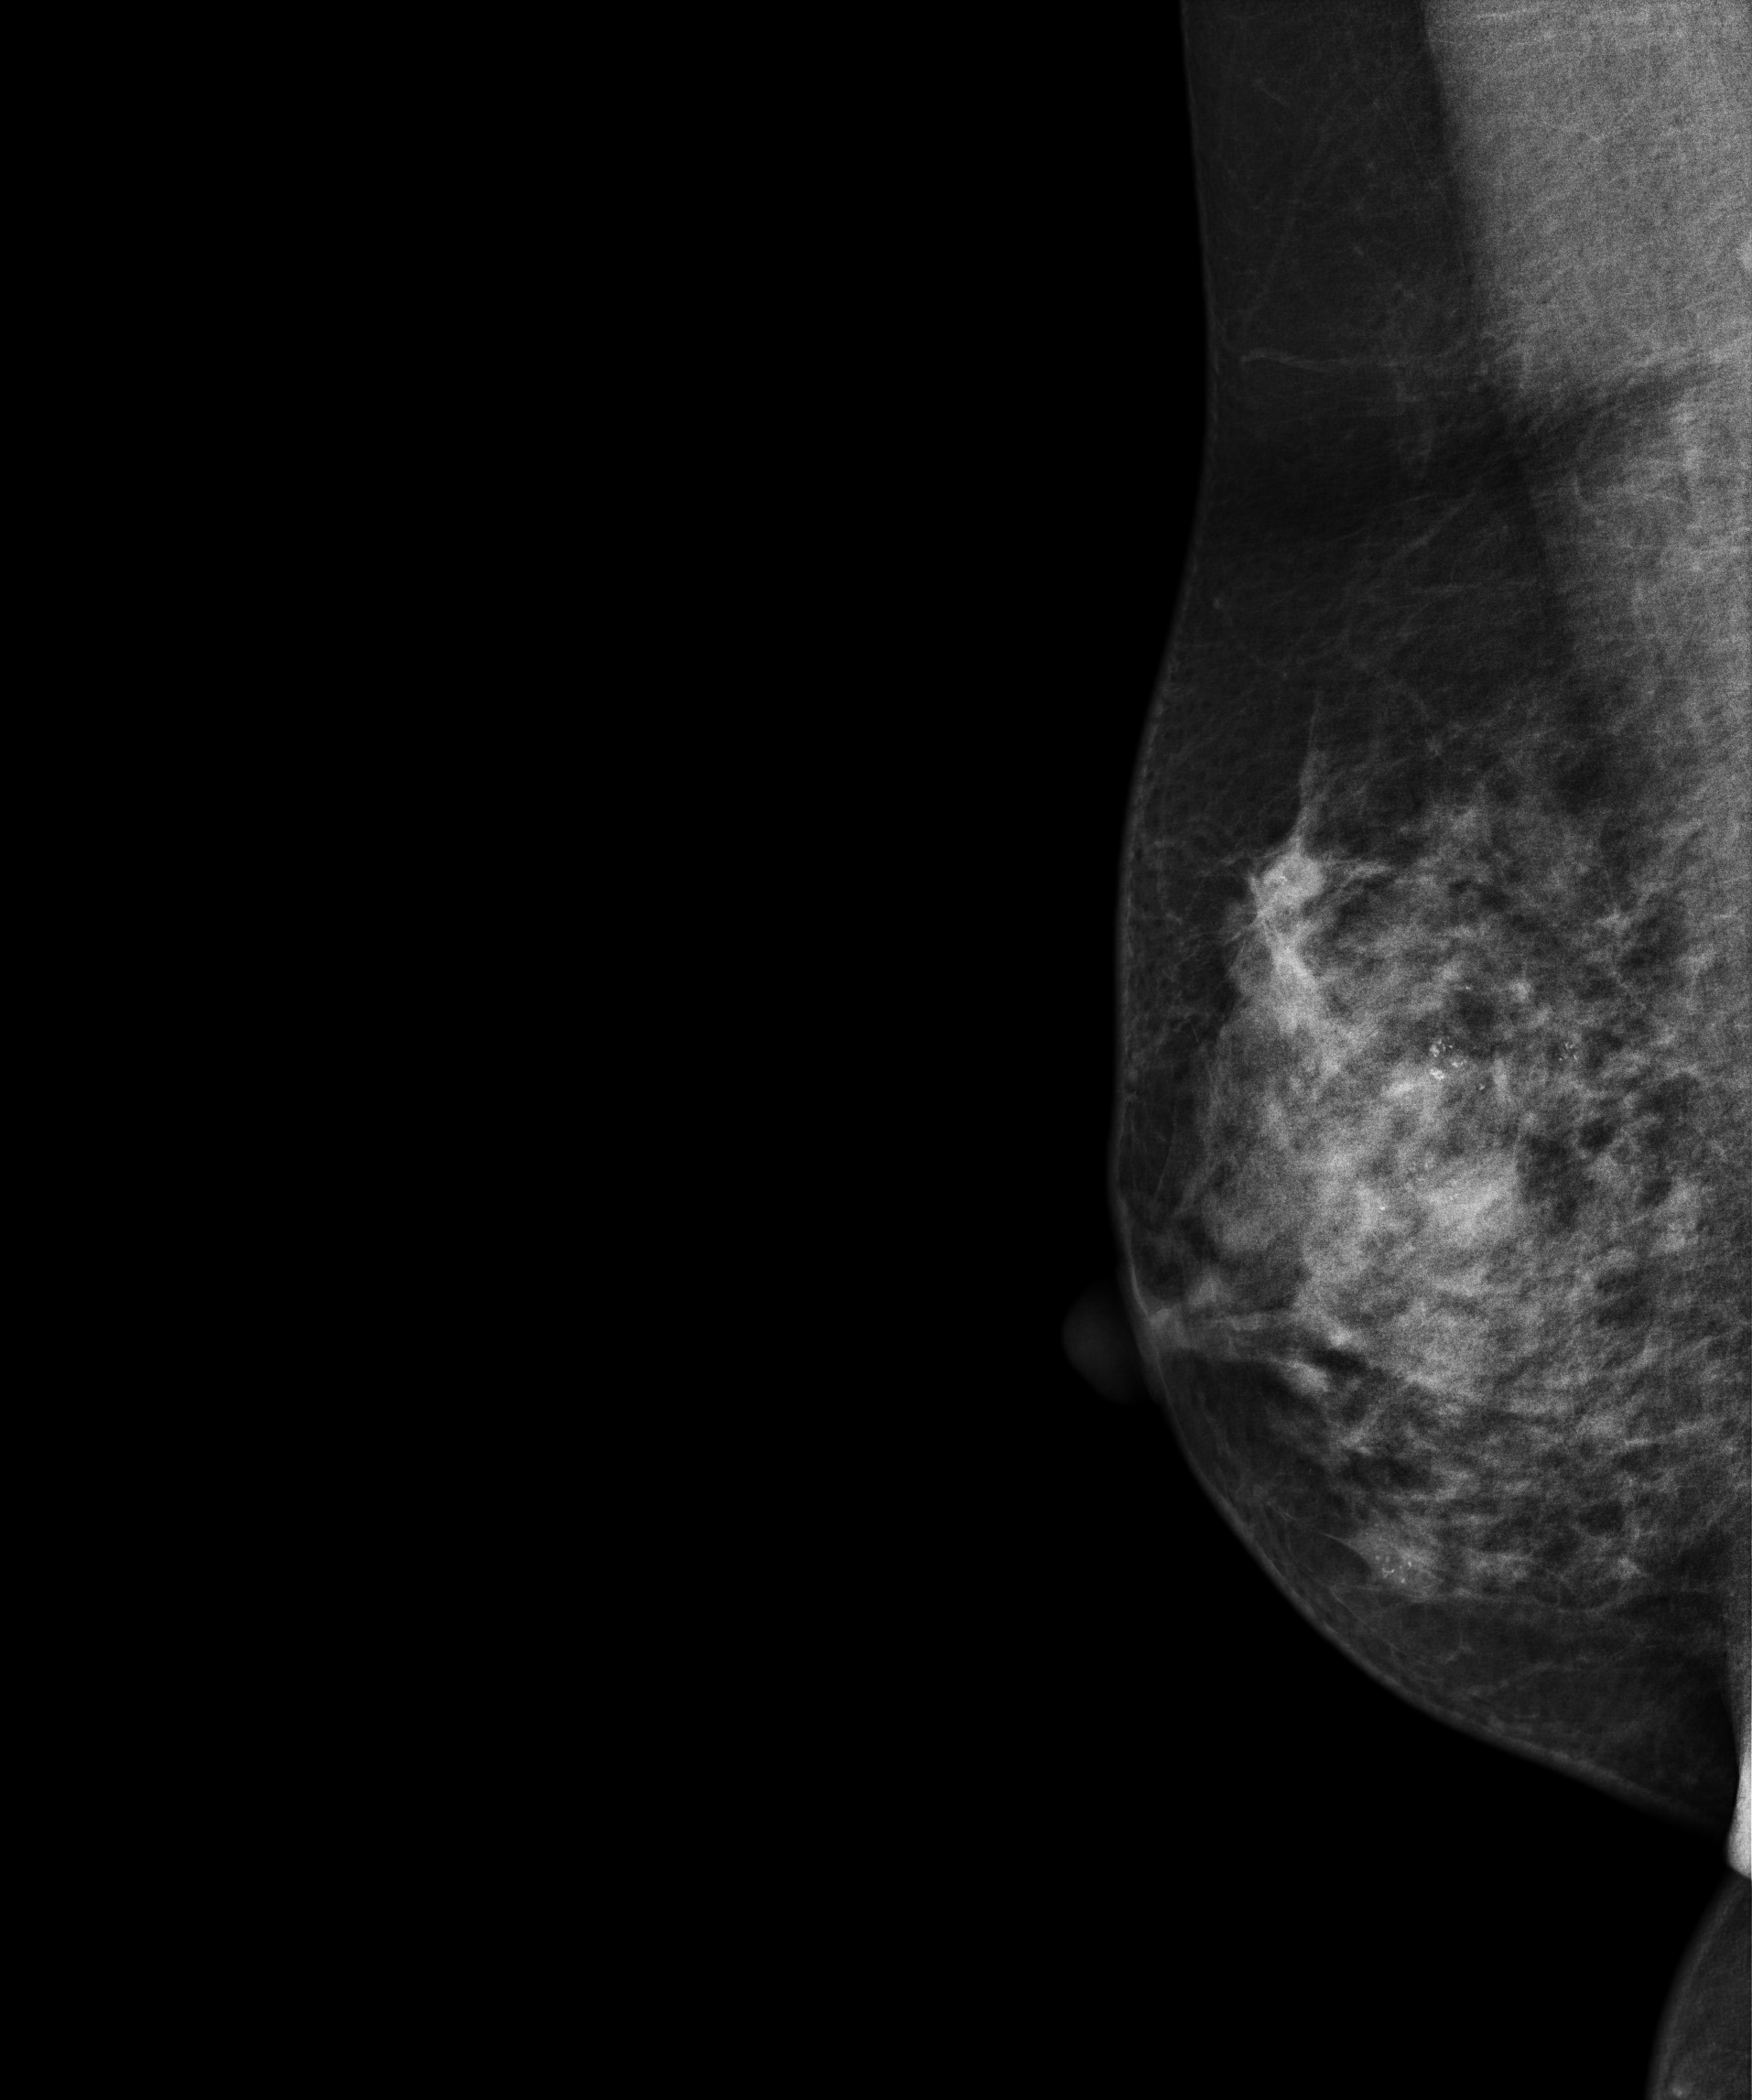
Mammogram — right medio-lateral oblique. 56-year-old patient.
This breast has a mass and calcifications, biopsy-proven malignant. Molecular subtype: HER2-enriched.